CC mammogram of the right breast. 40 y/o patient.
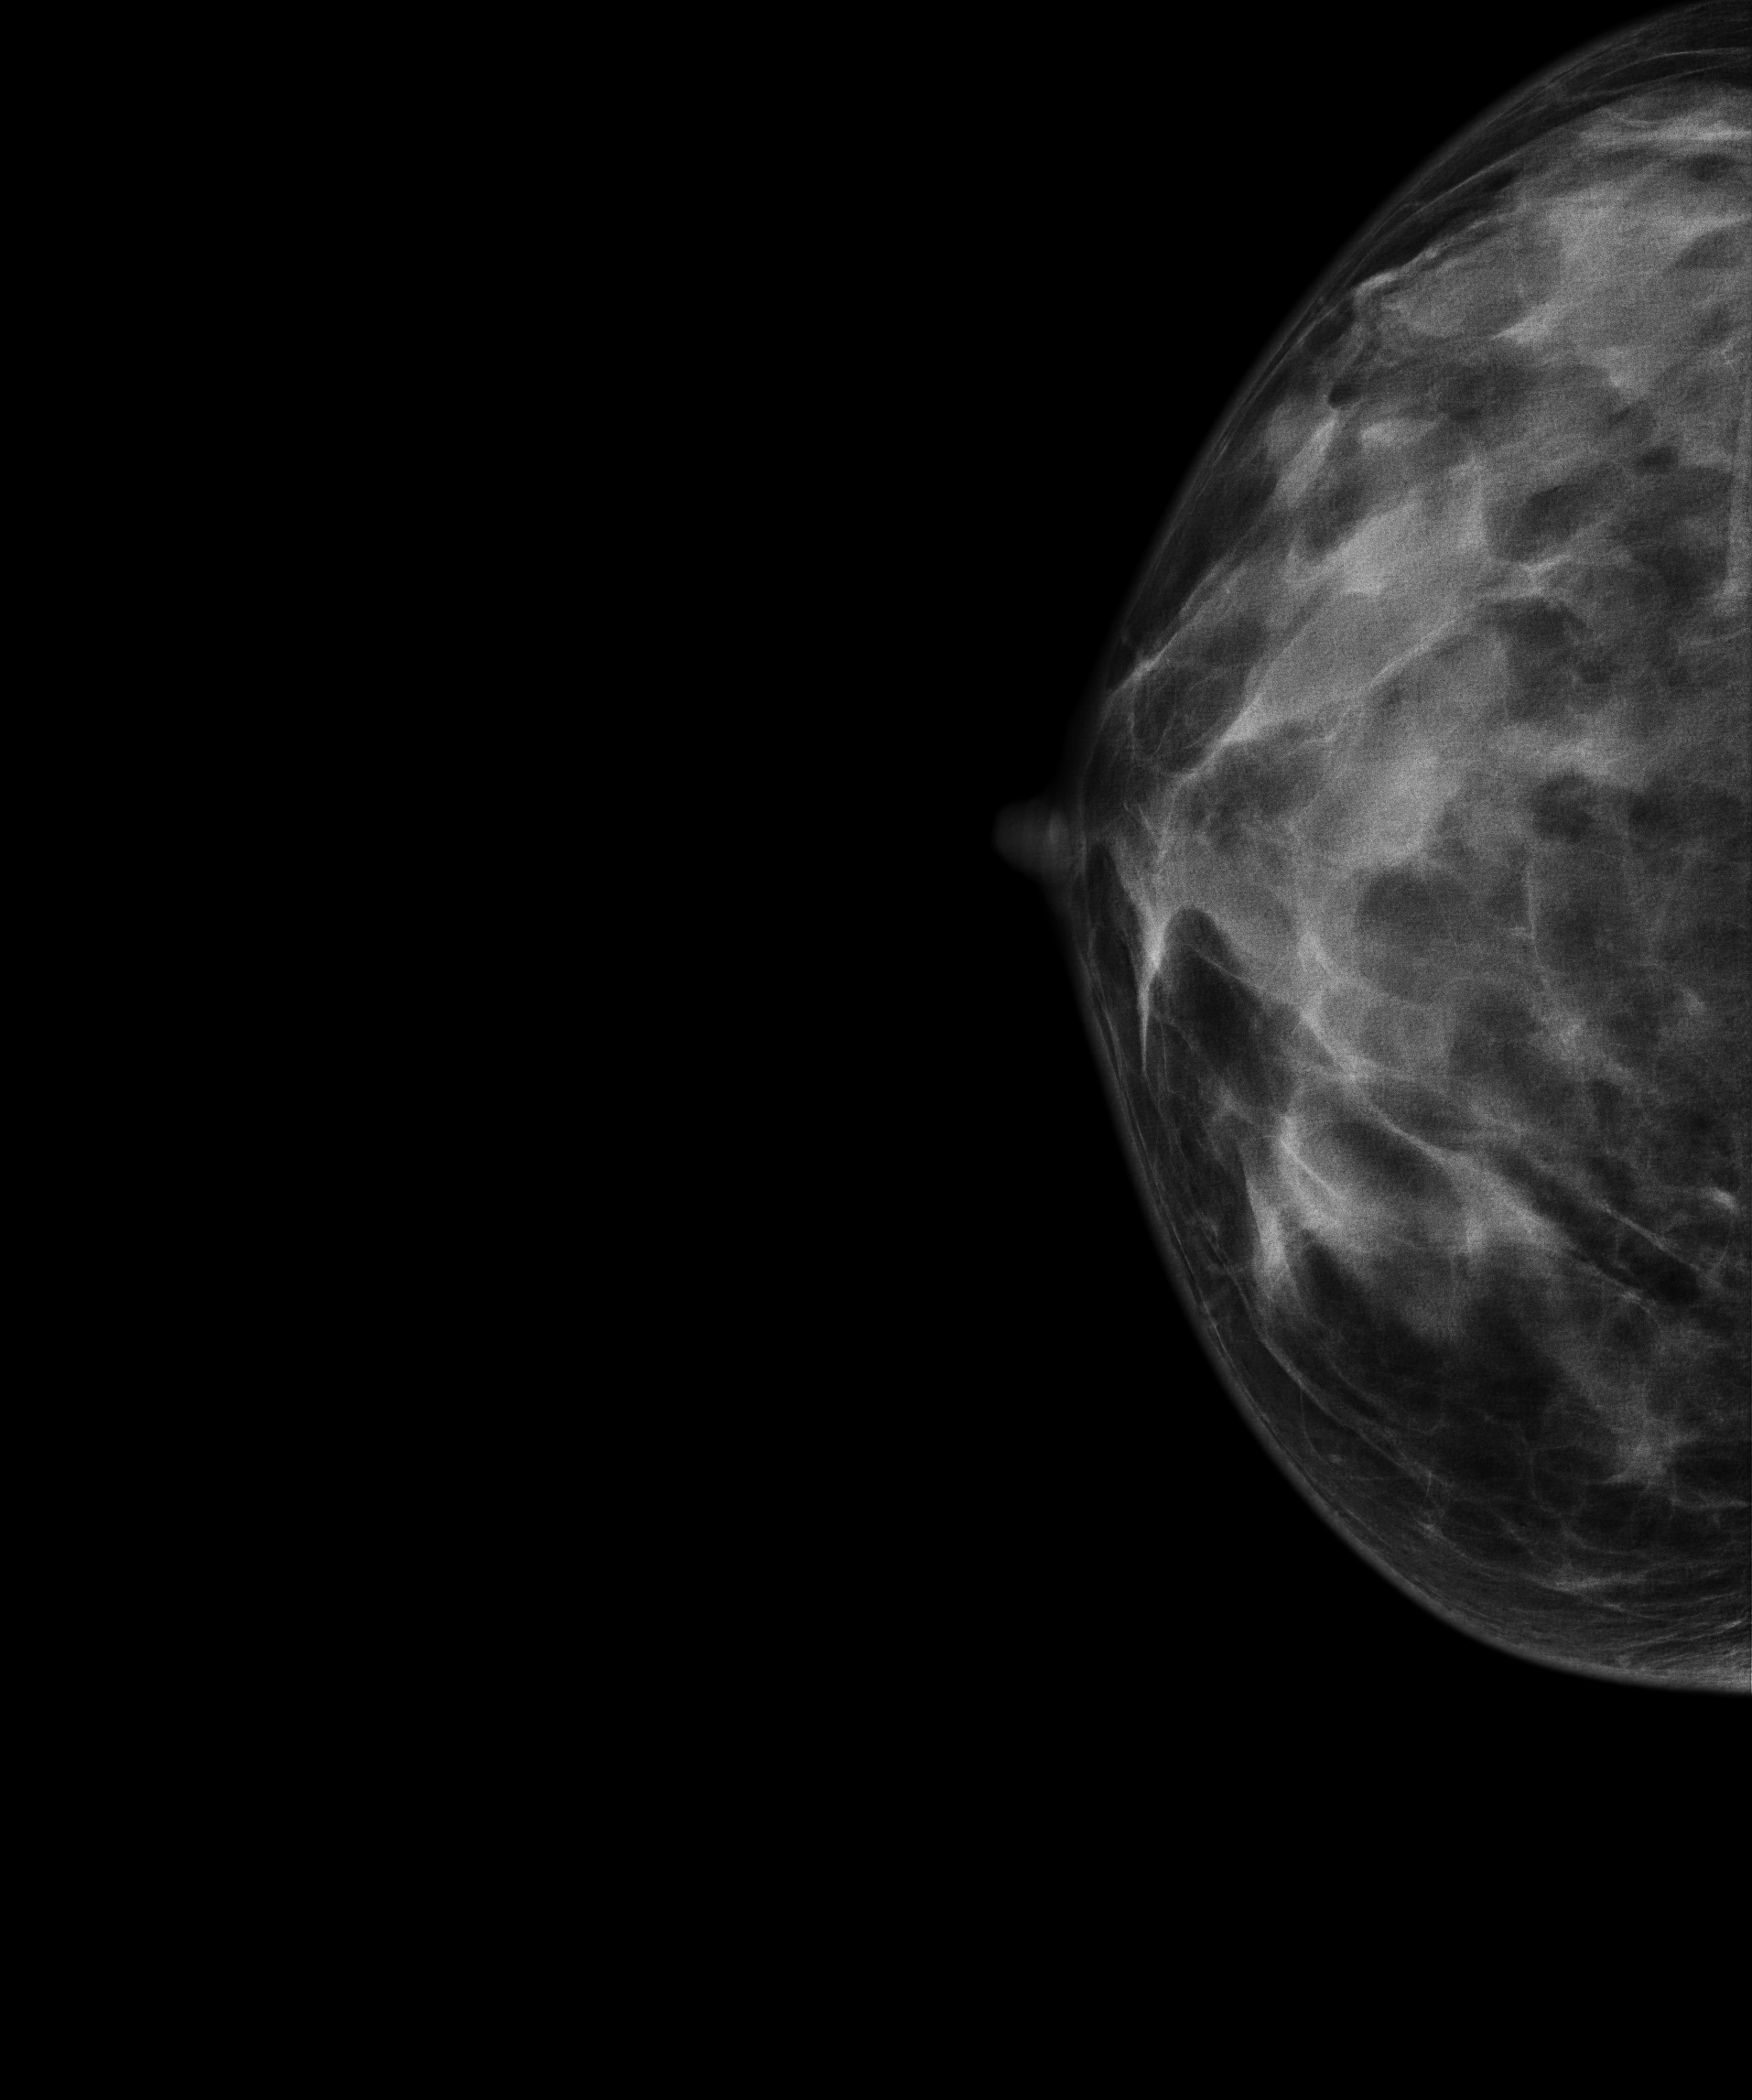
Contralateral breast — no documented abnormality on this side.